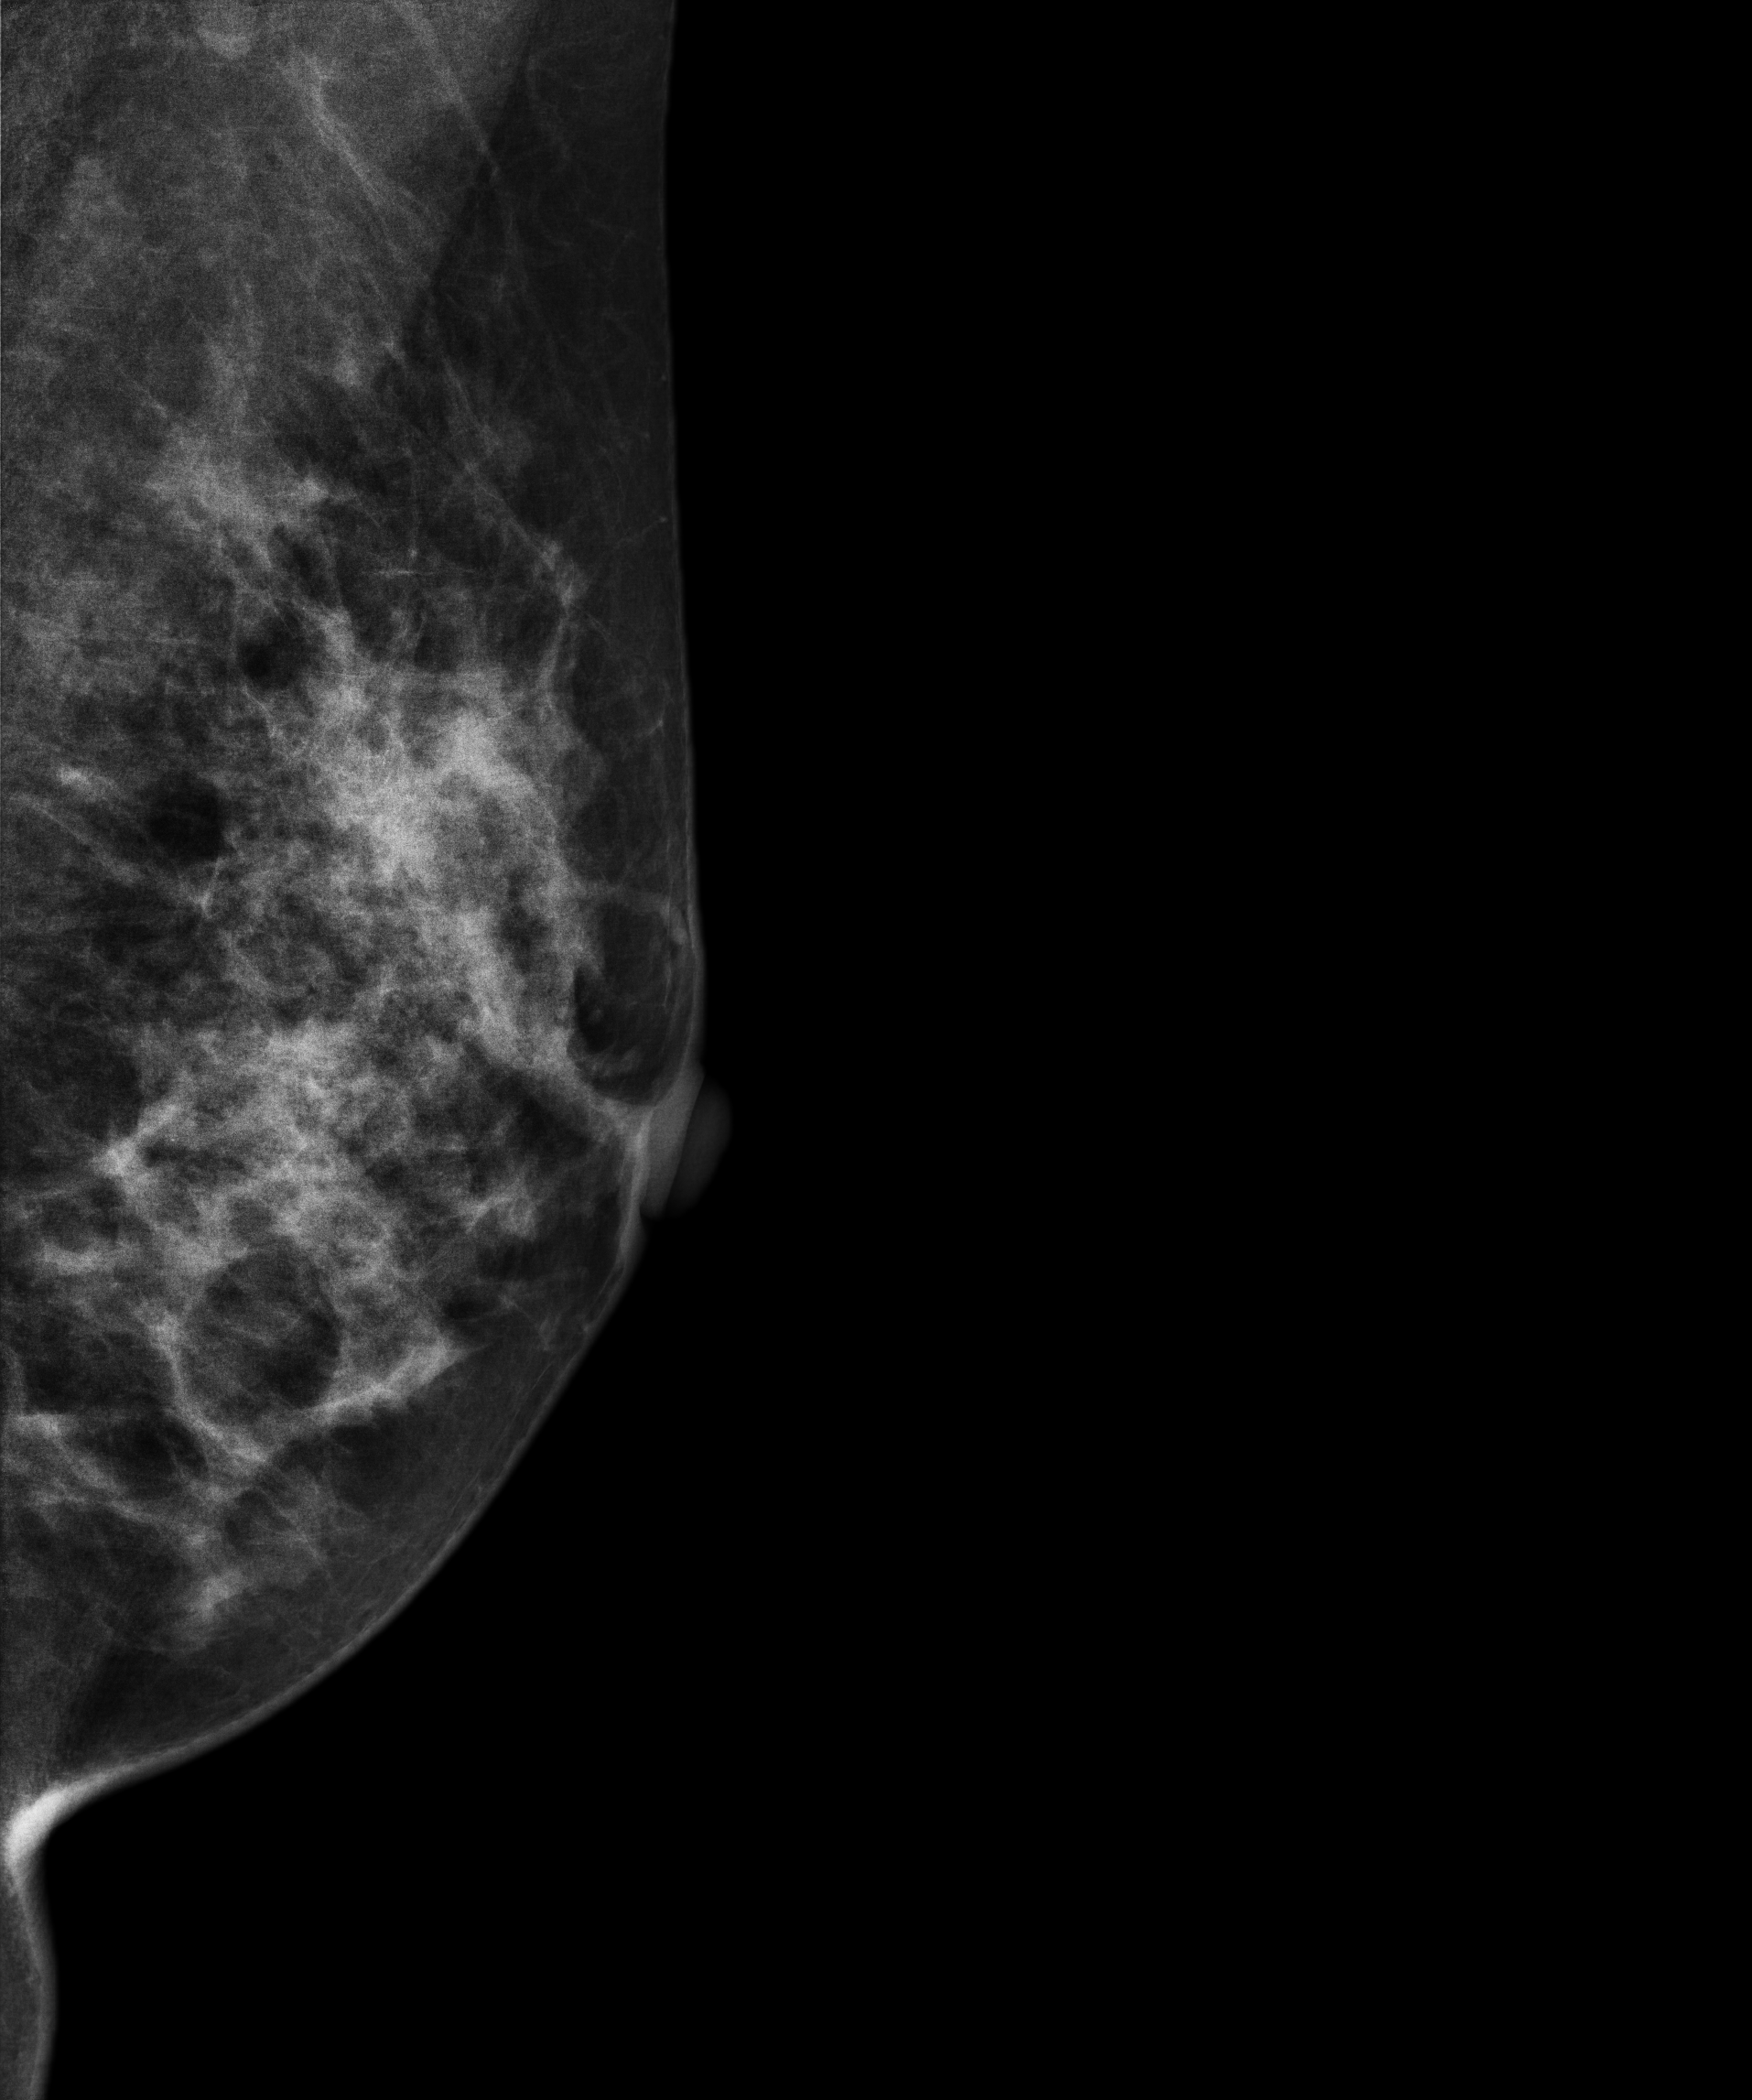
Digital mammography. Left breast, MLO projection. Patient age 46.
This breast has a mass, biopsy-confirmed malignant. Molecular subtype: luminal B.